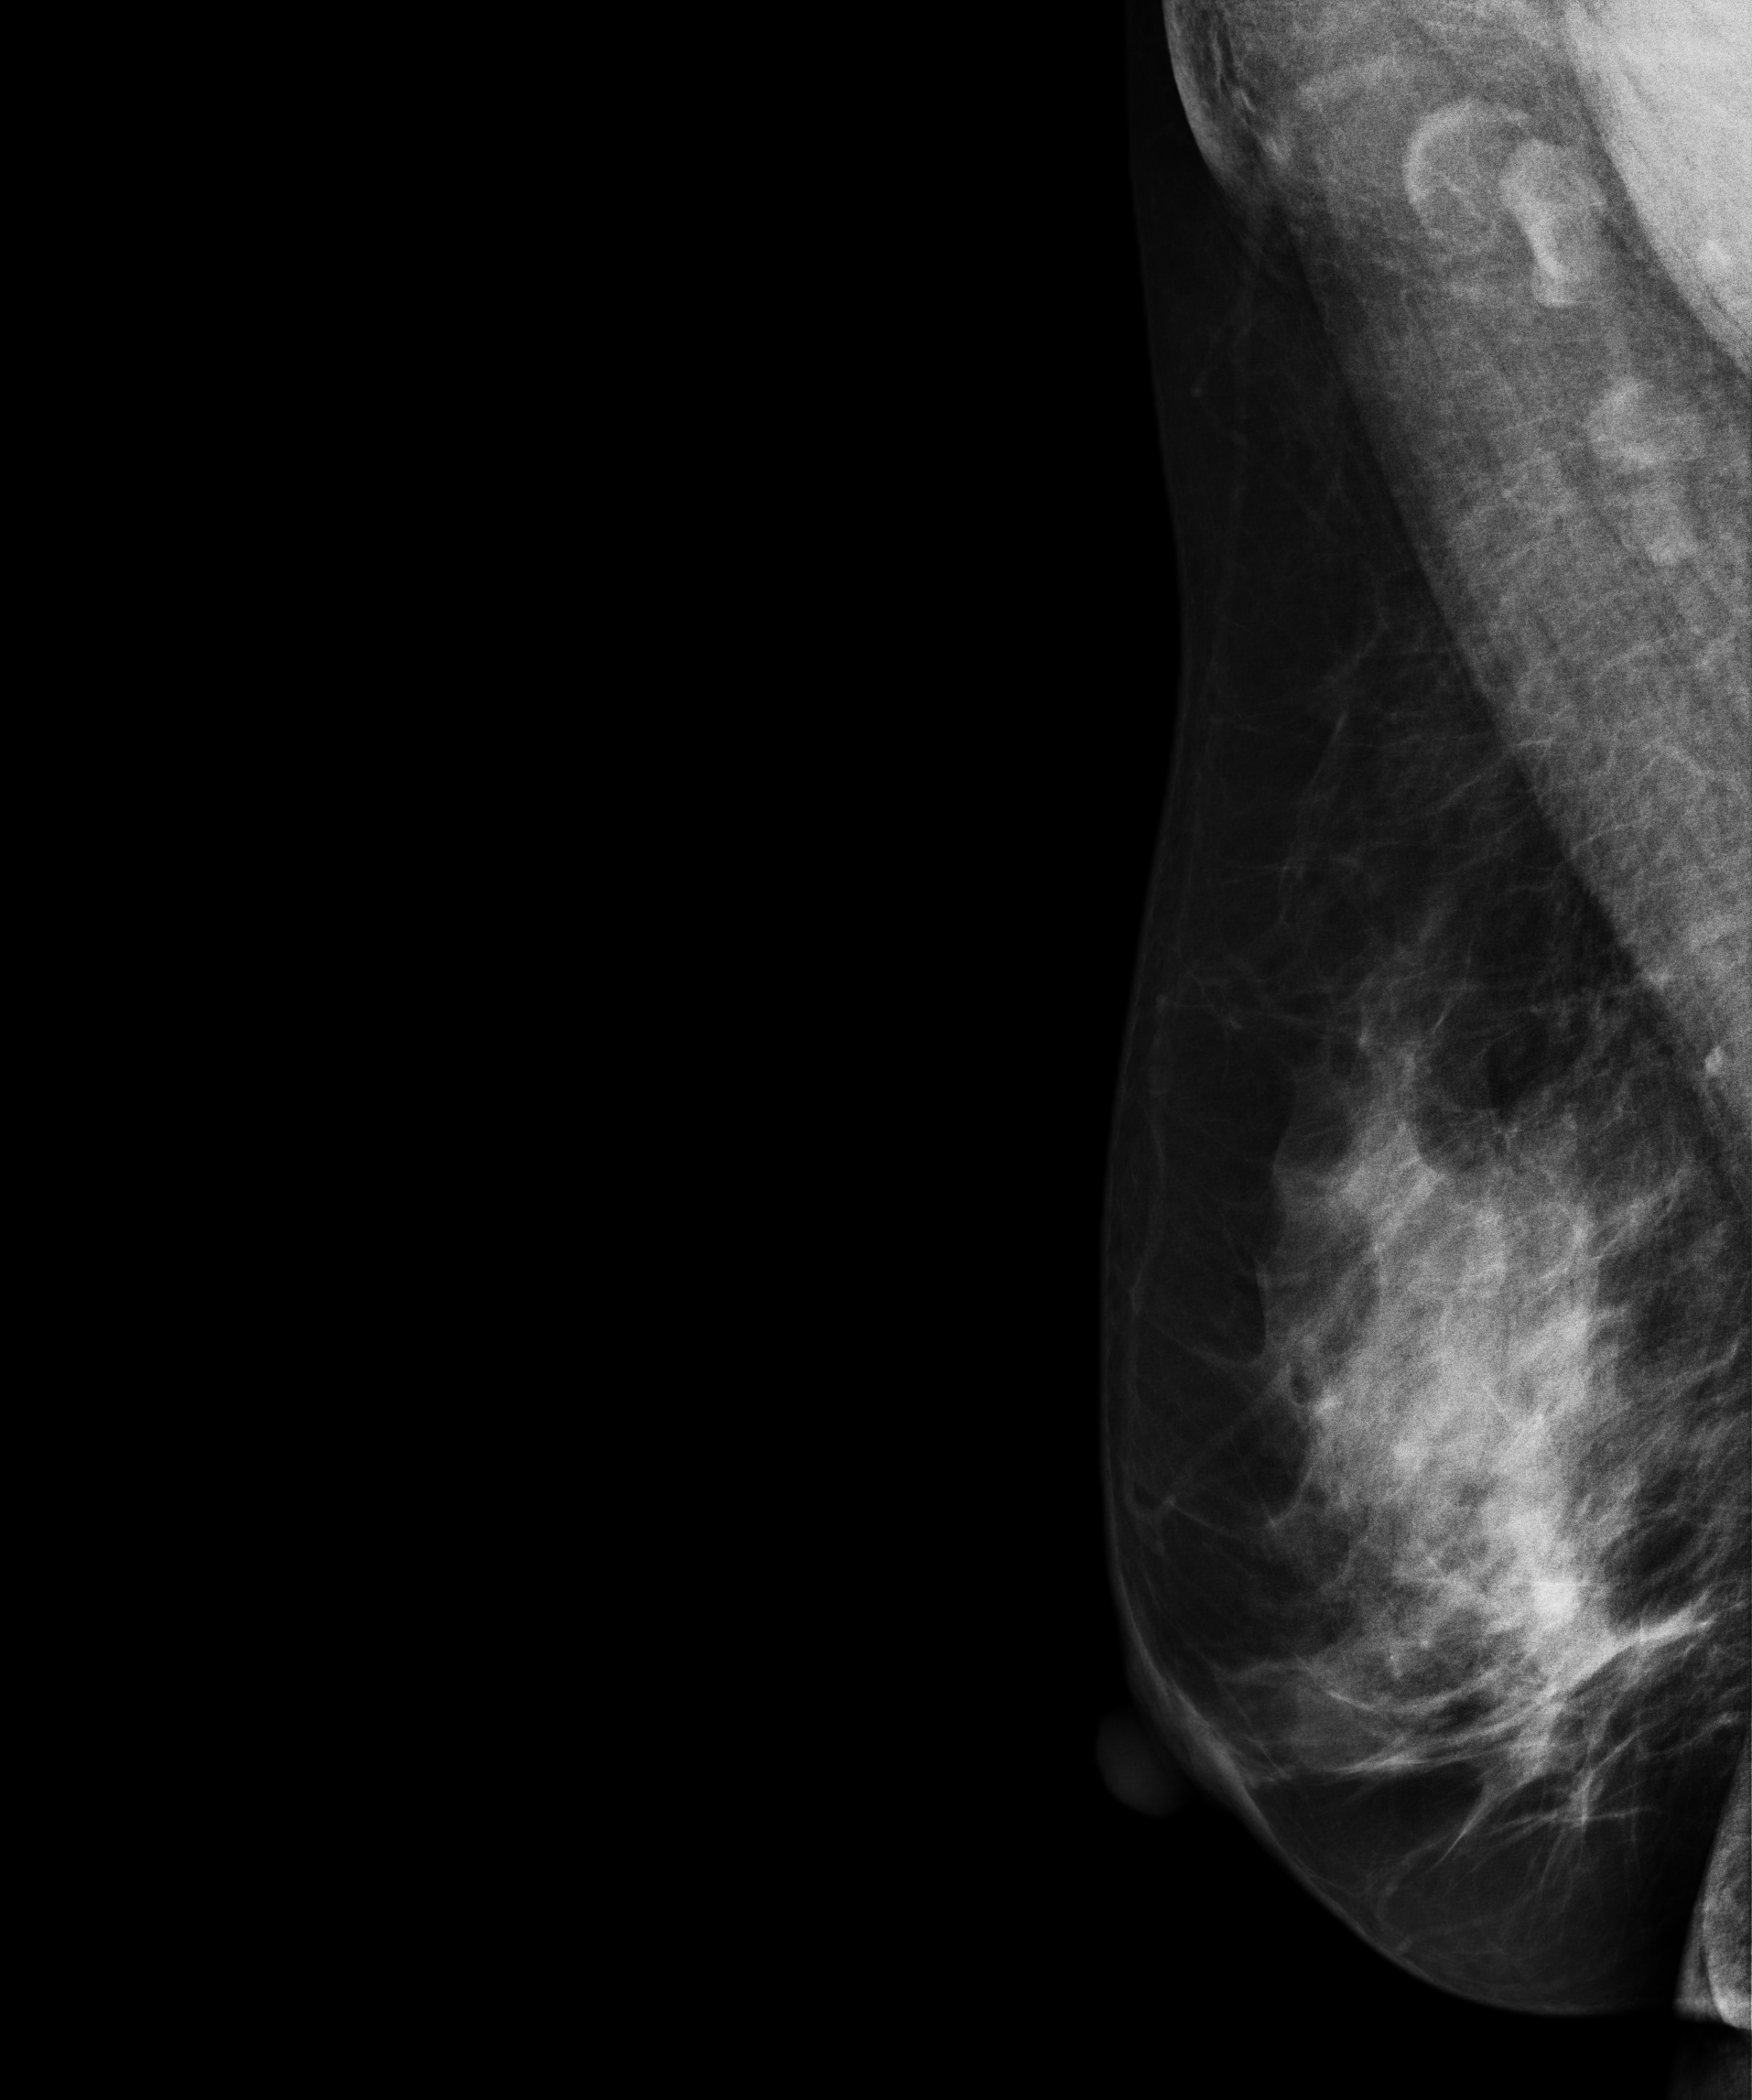
Mammogram, right breast, MLO view. 46-year-old patient.
This breast has a mass and calcifications, pathology-confirmed malignant. Molecular subtype: luminal B.